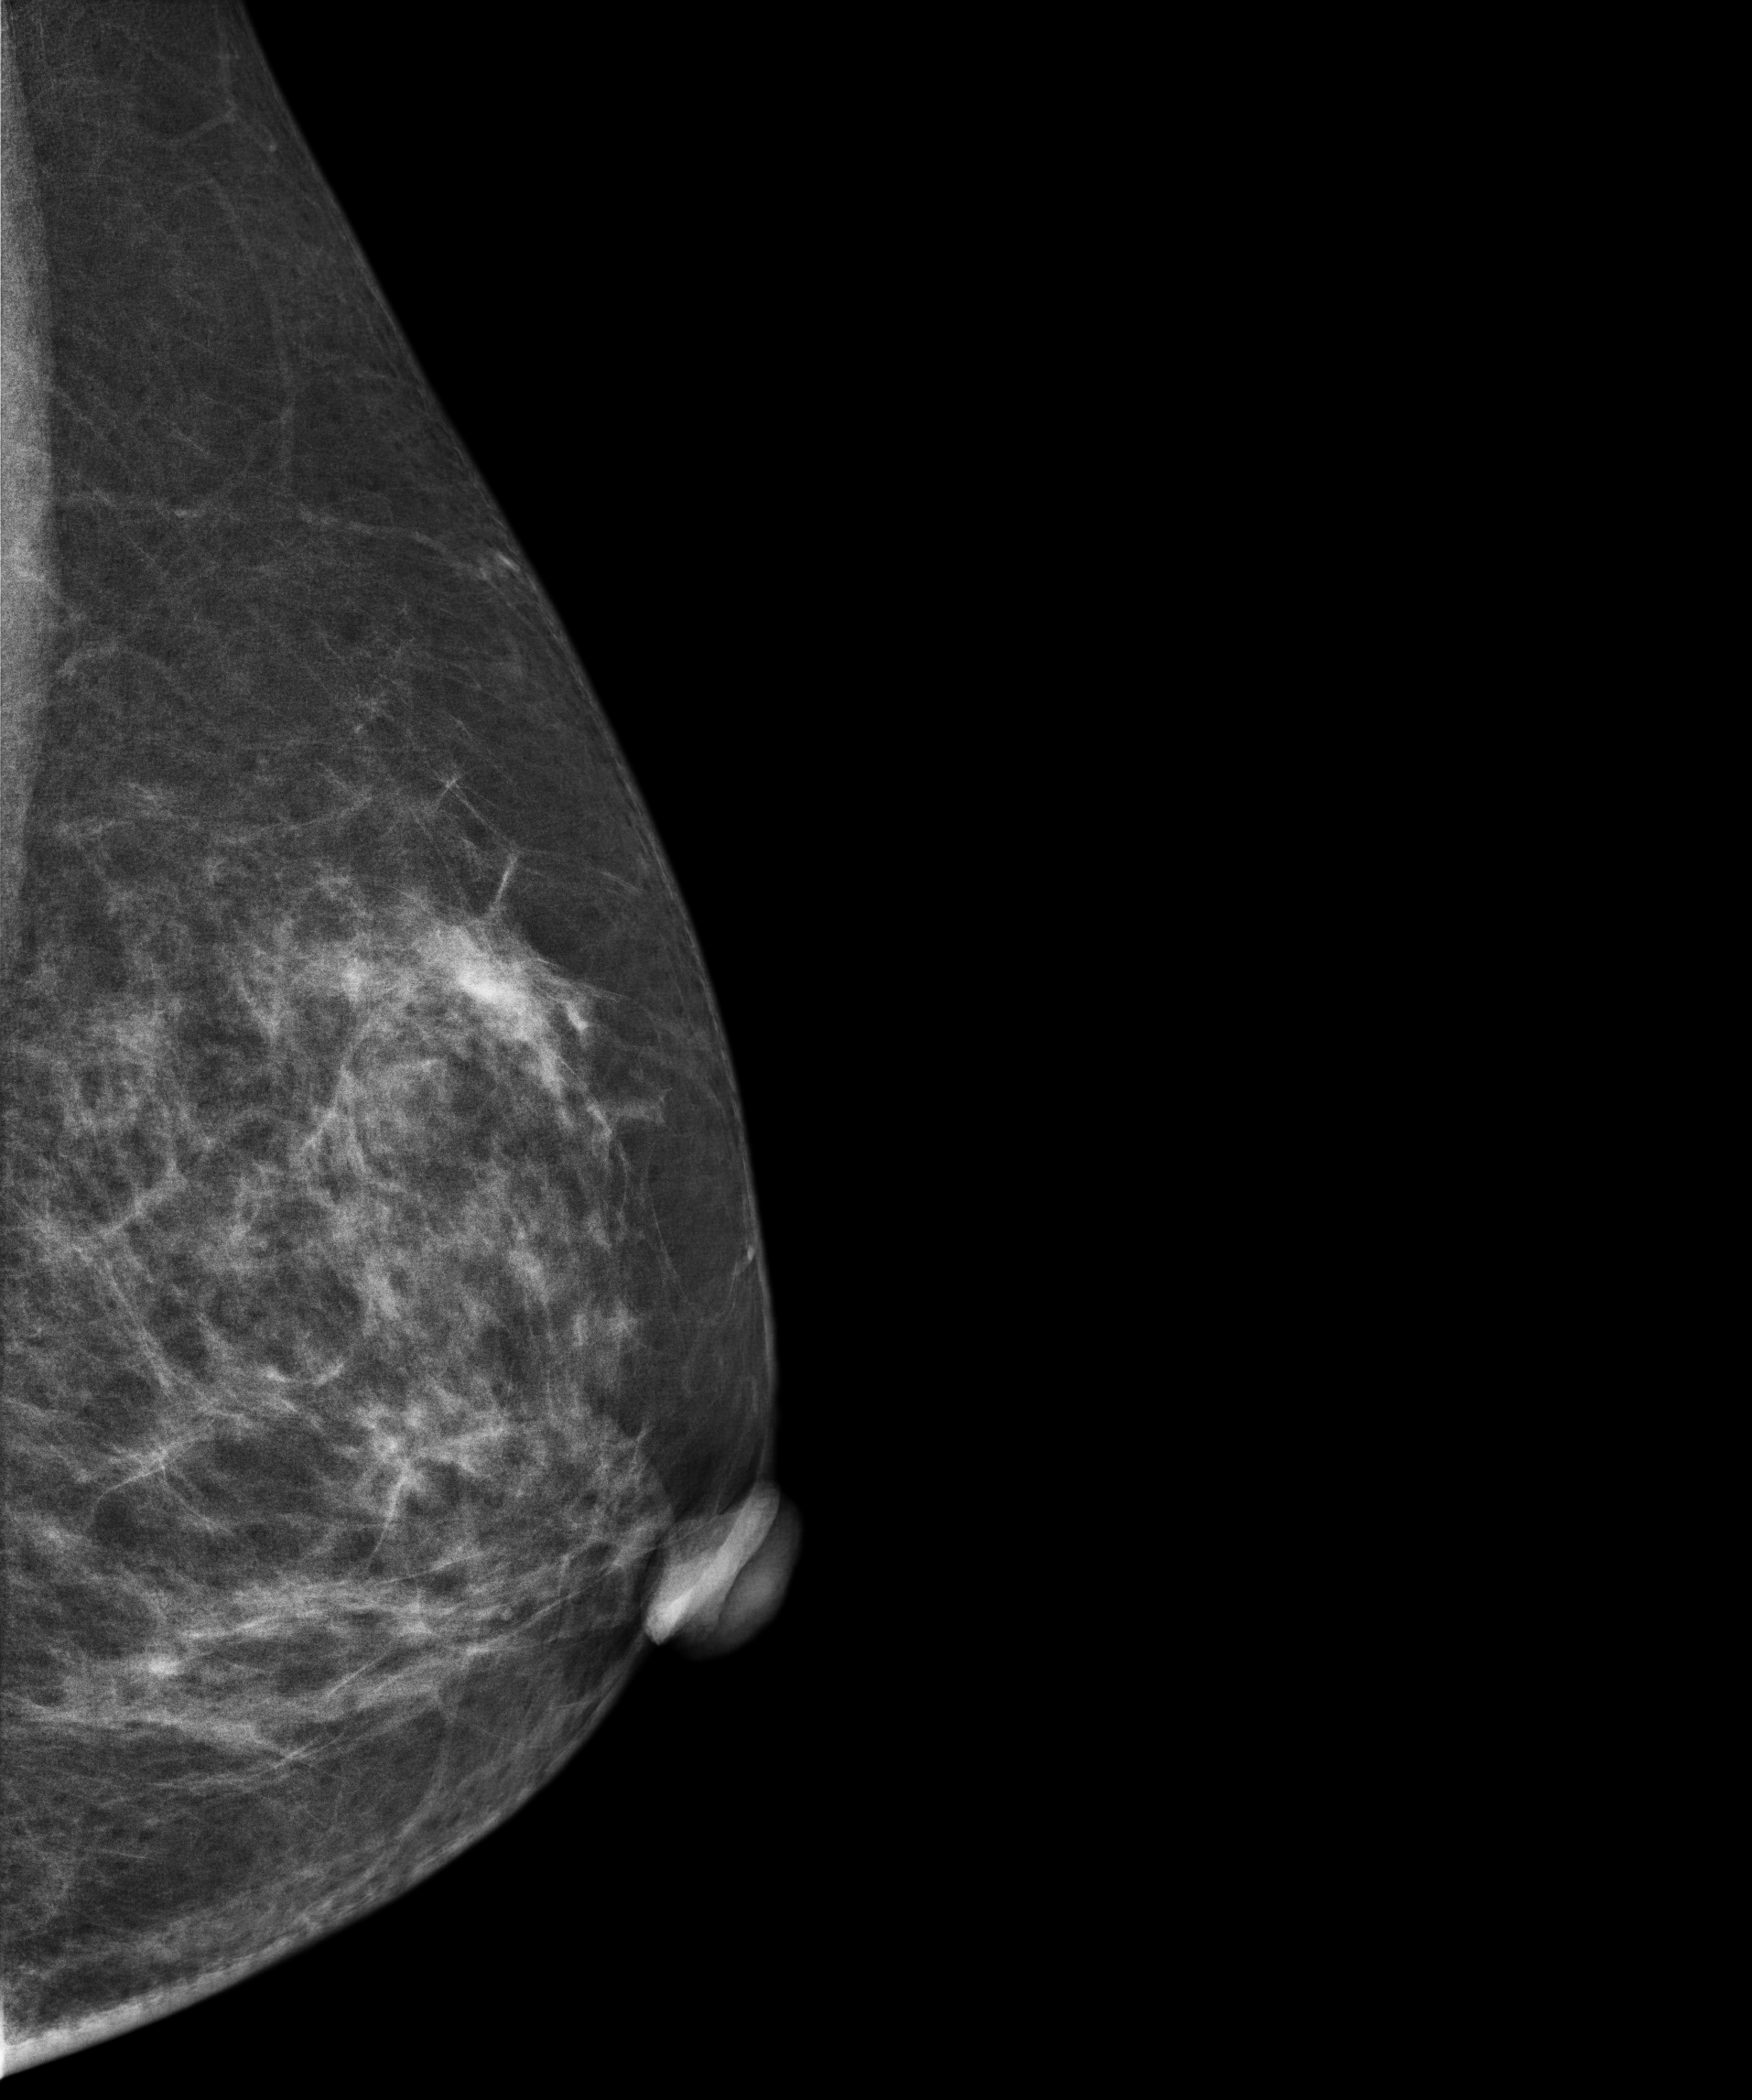
Left-breast mammogram, medio-lateral oblique. 47 y/o patient.
Contralateral breast — no documented abnormality on this side.